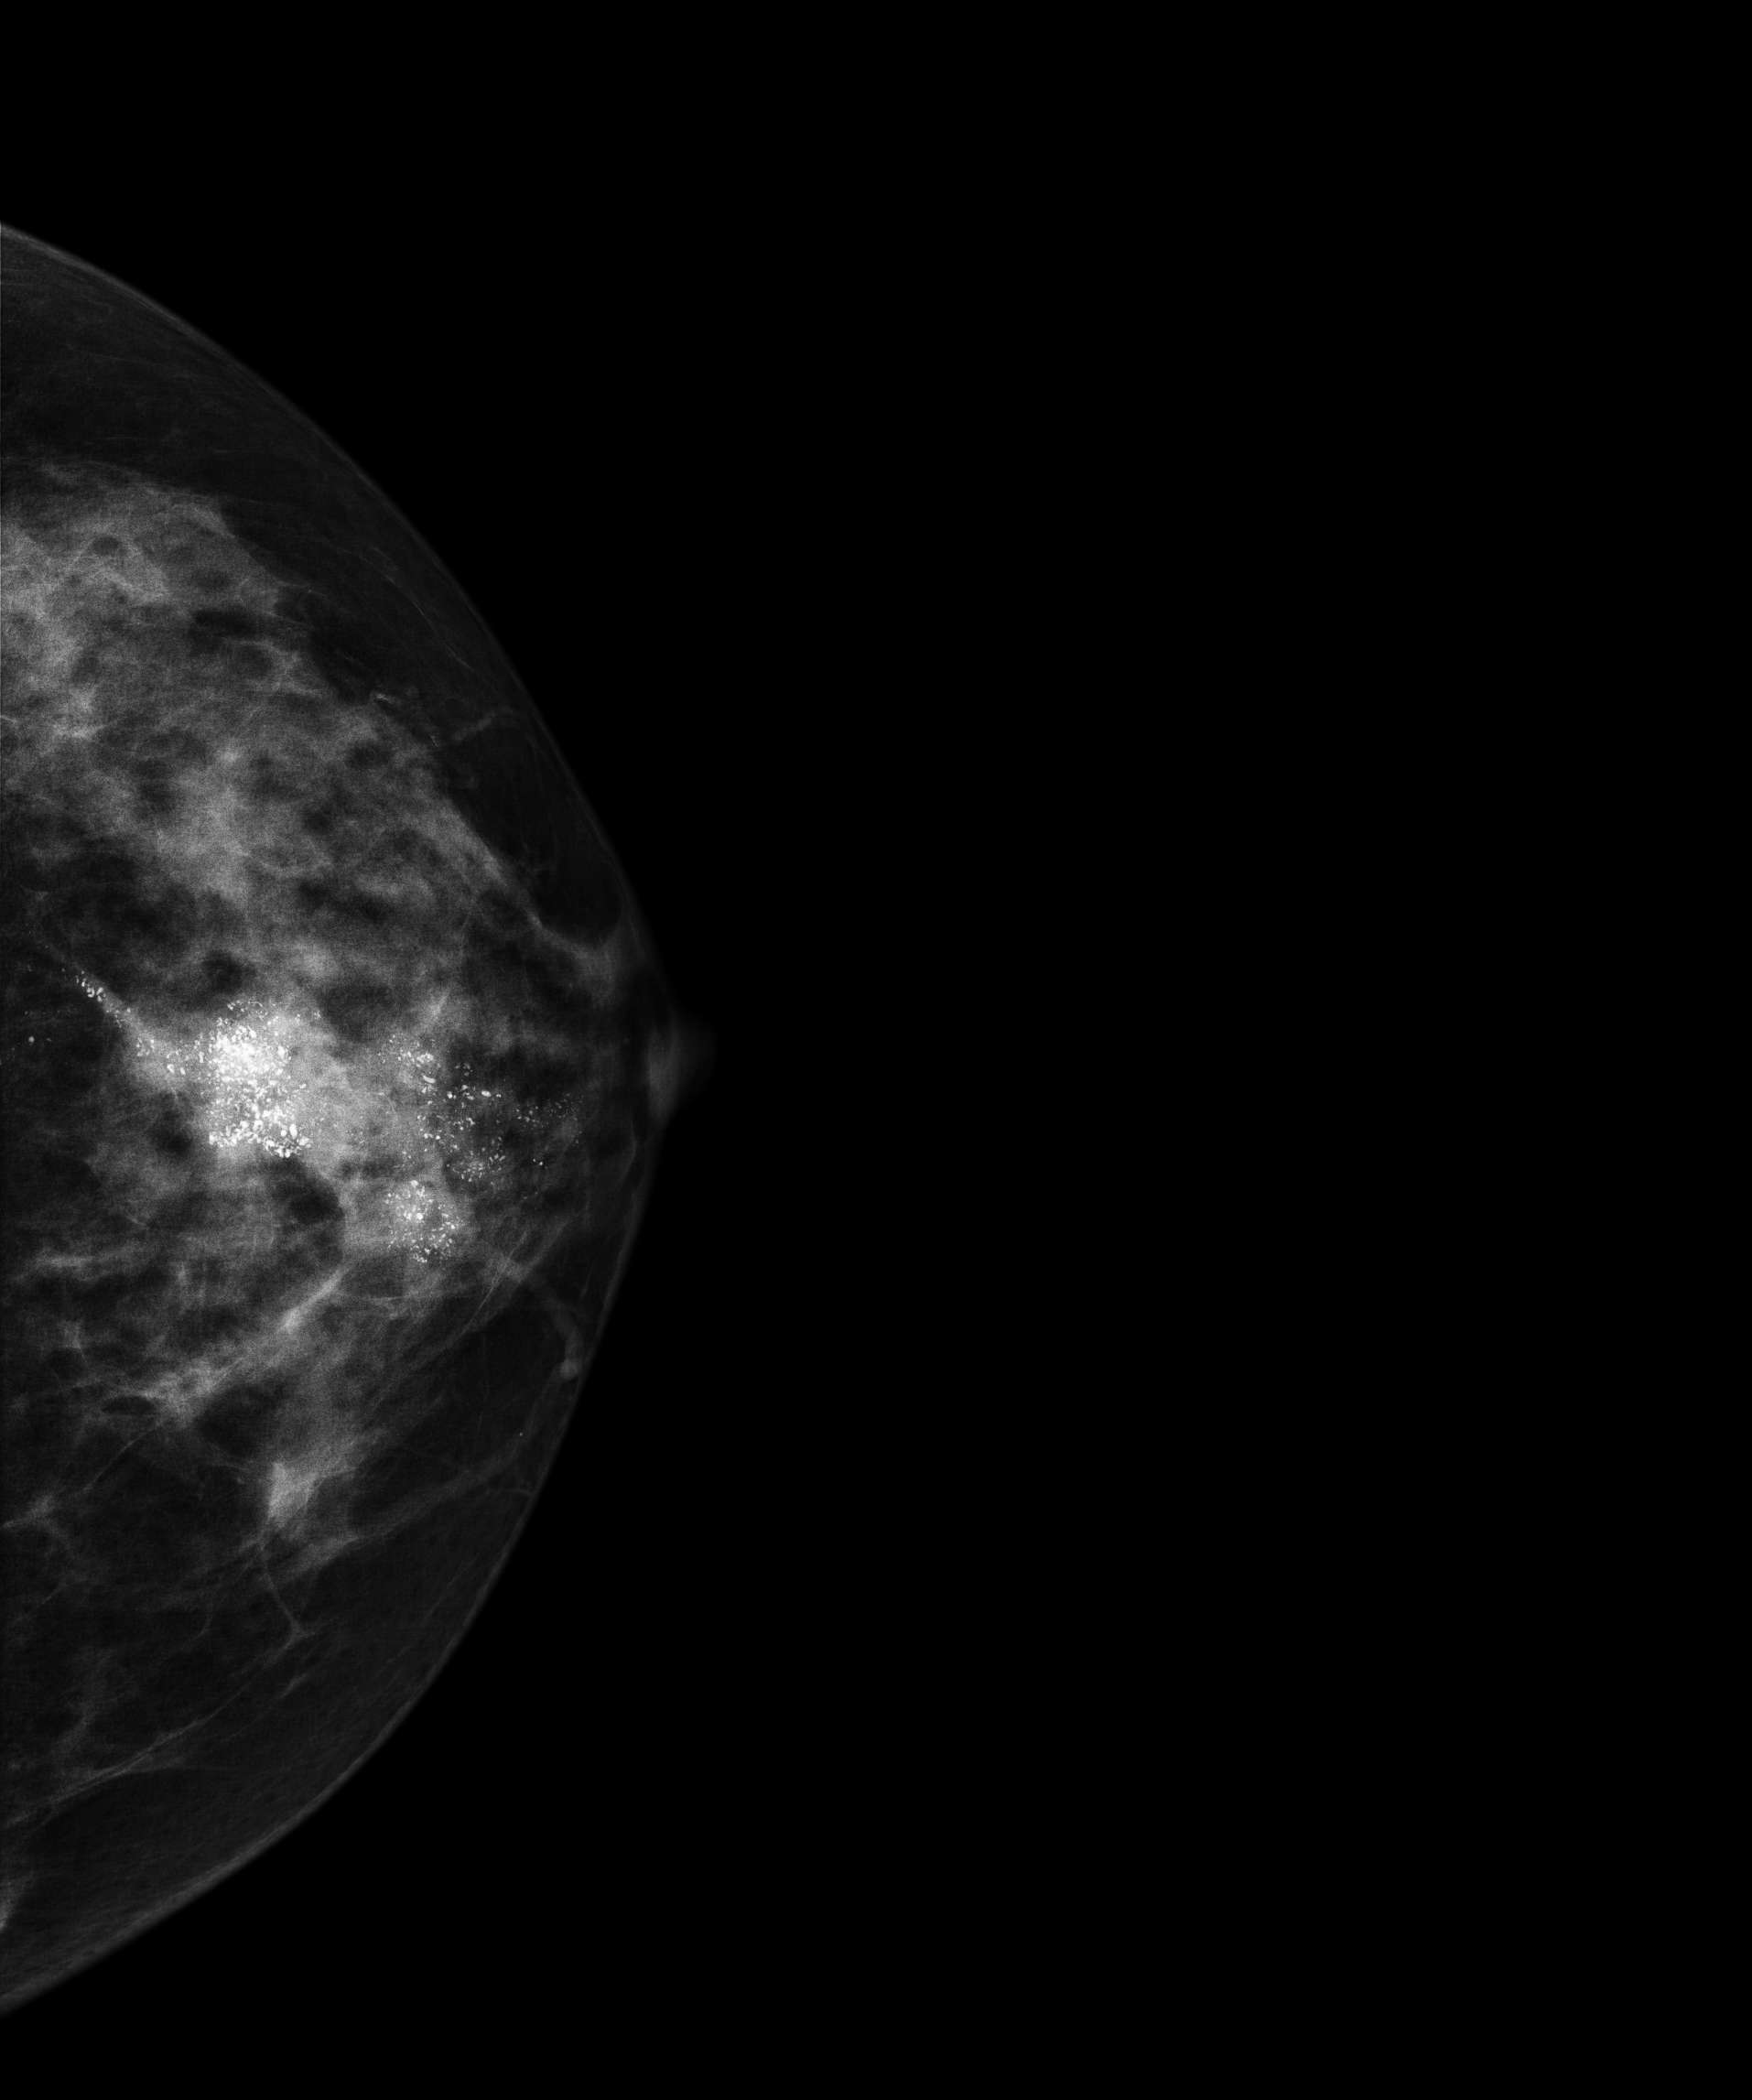
Mammogram — left CC. Patient age 60.
This breast has a mass and calcifications, histologically confirmed malignant. Molecular subtype: luminal B.